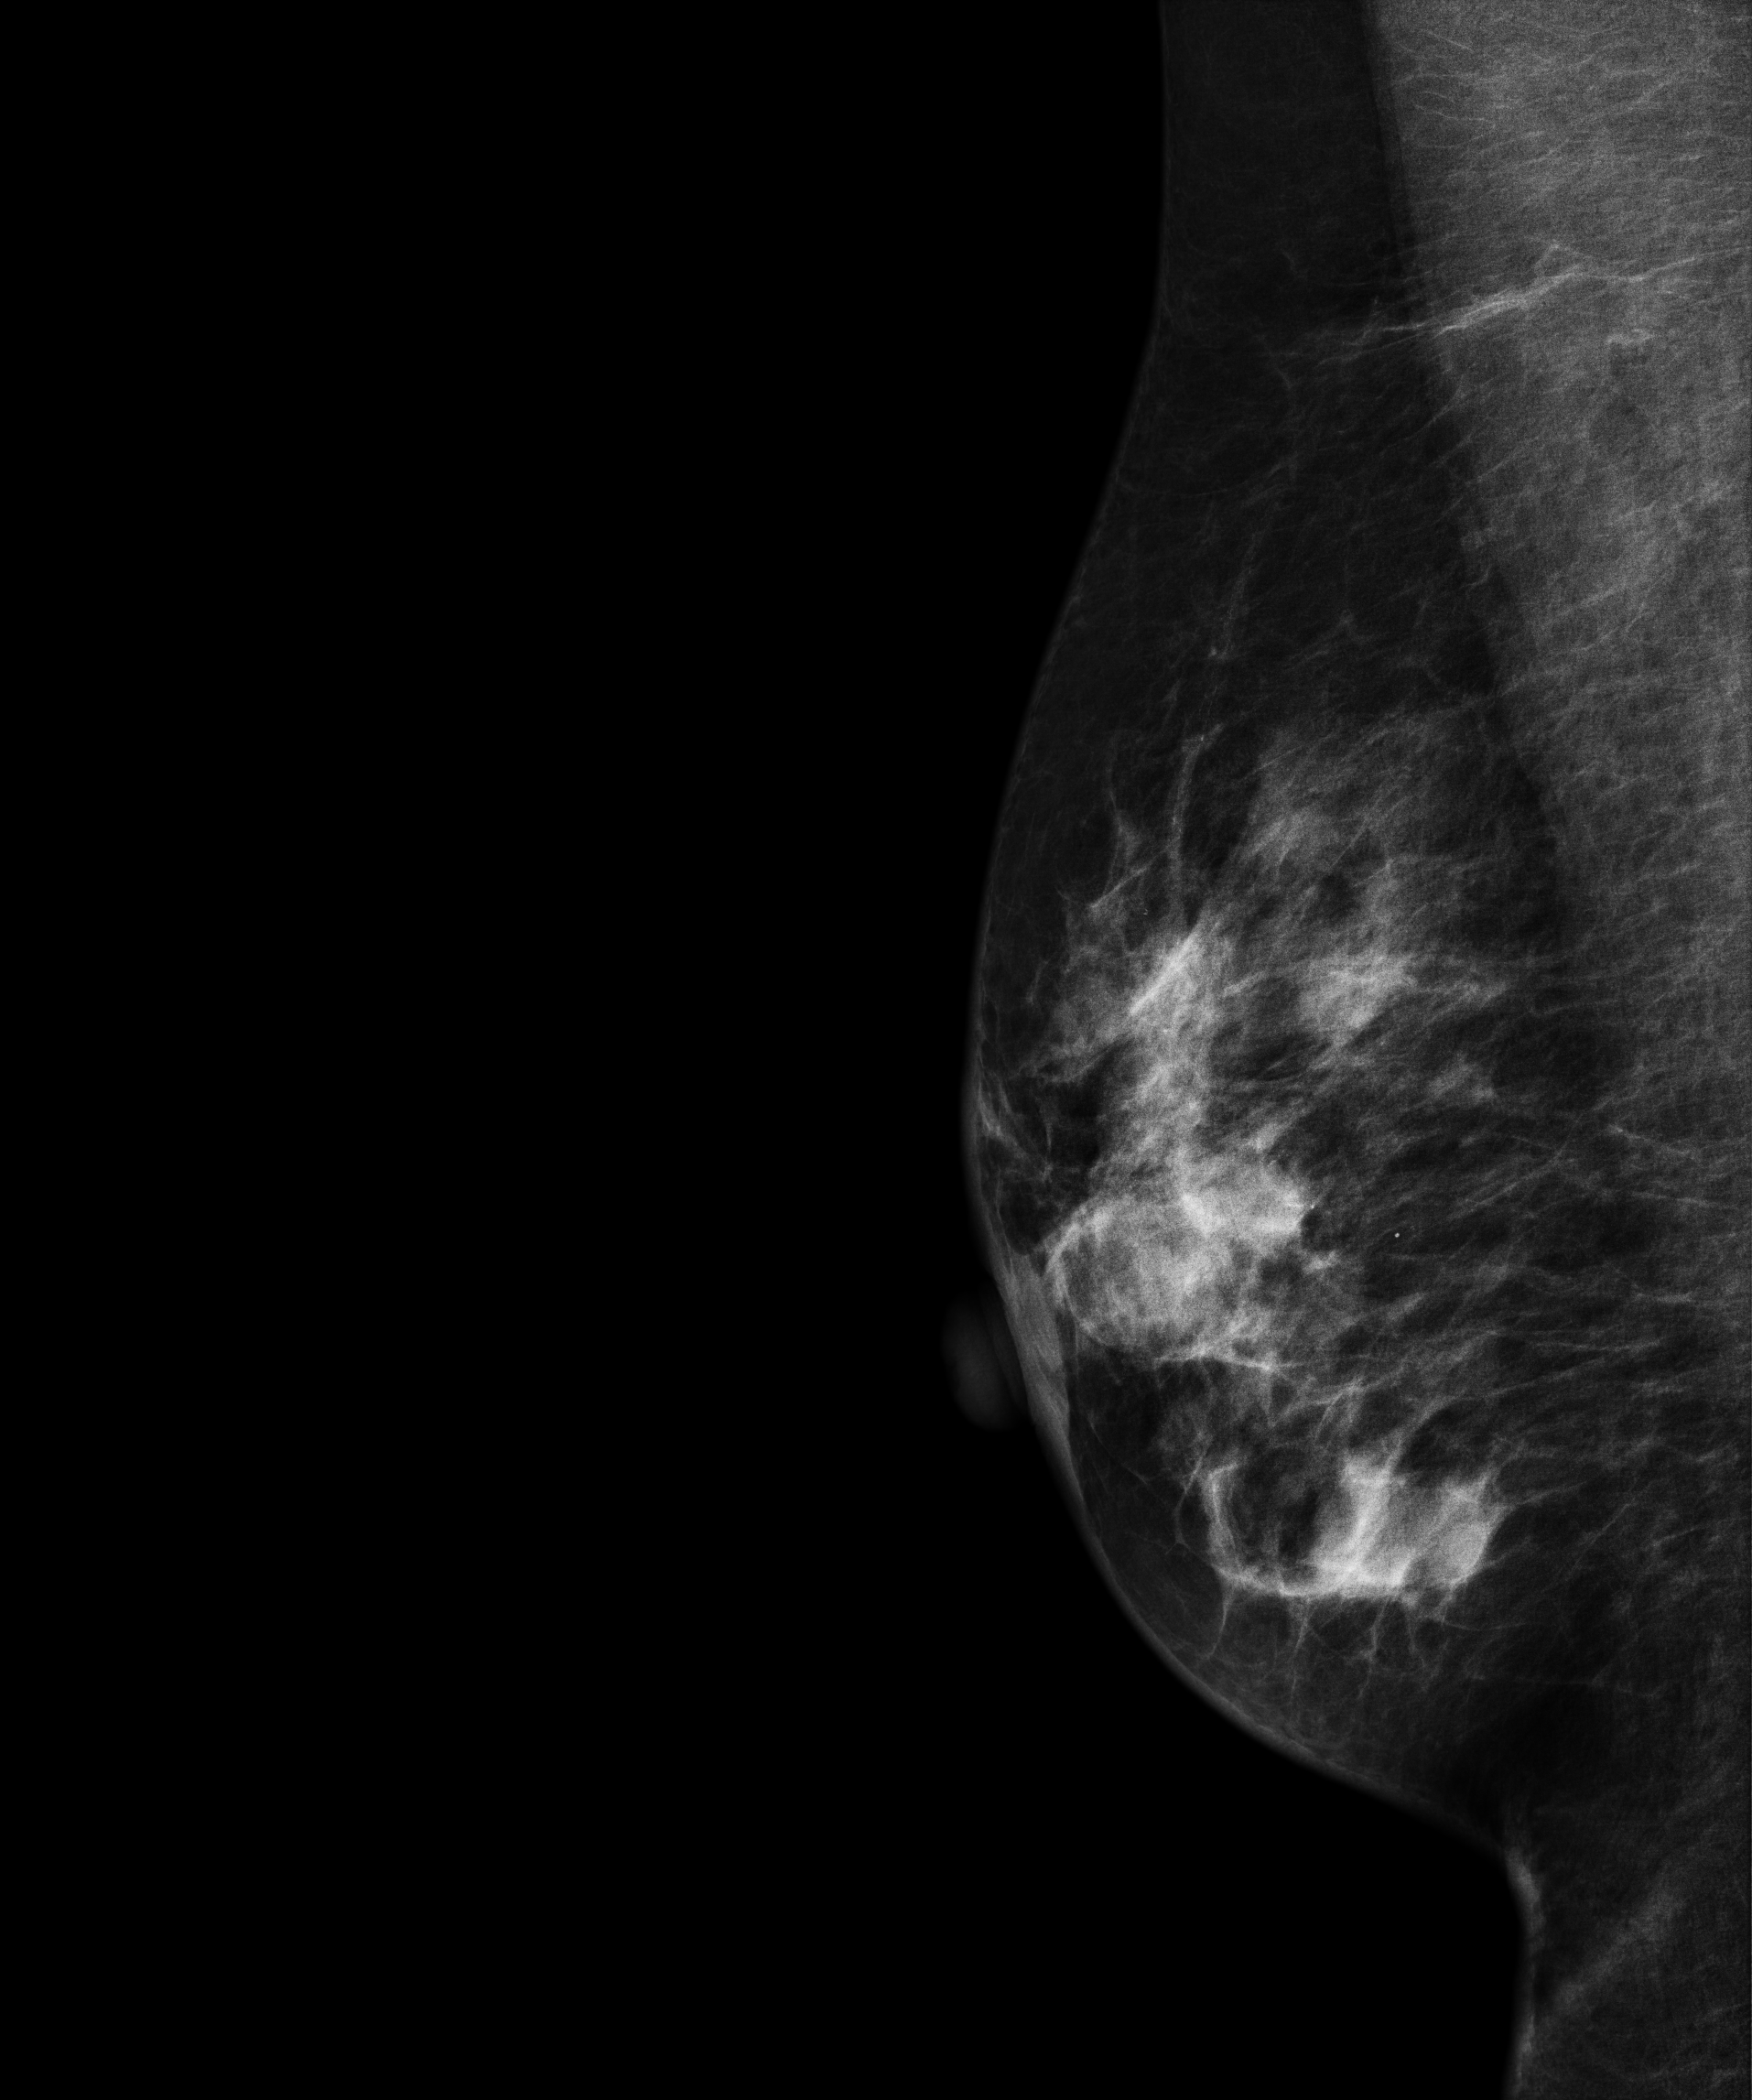
MLO mammogram of the right breast. 52-year-old patient.
This breast has a mass, biopsy-proven malignant. Molecular subtype: HER2-enriched.